Digital mammography. Left breast, medio-lateral oblique projection. 61-year-old patient.
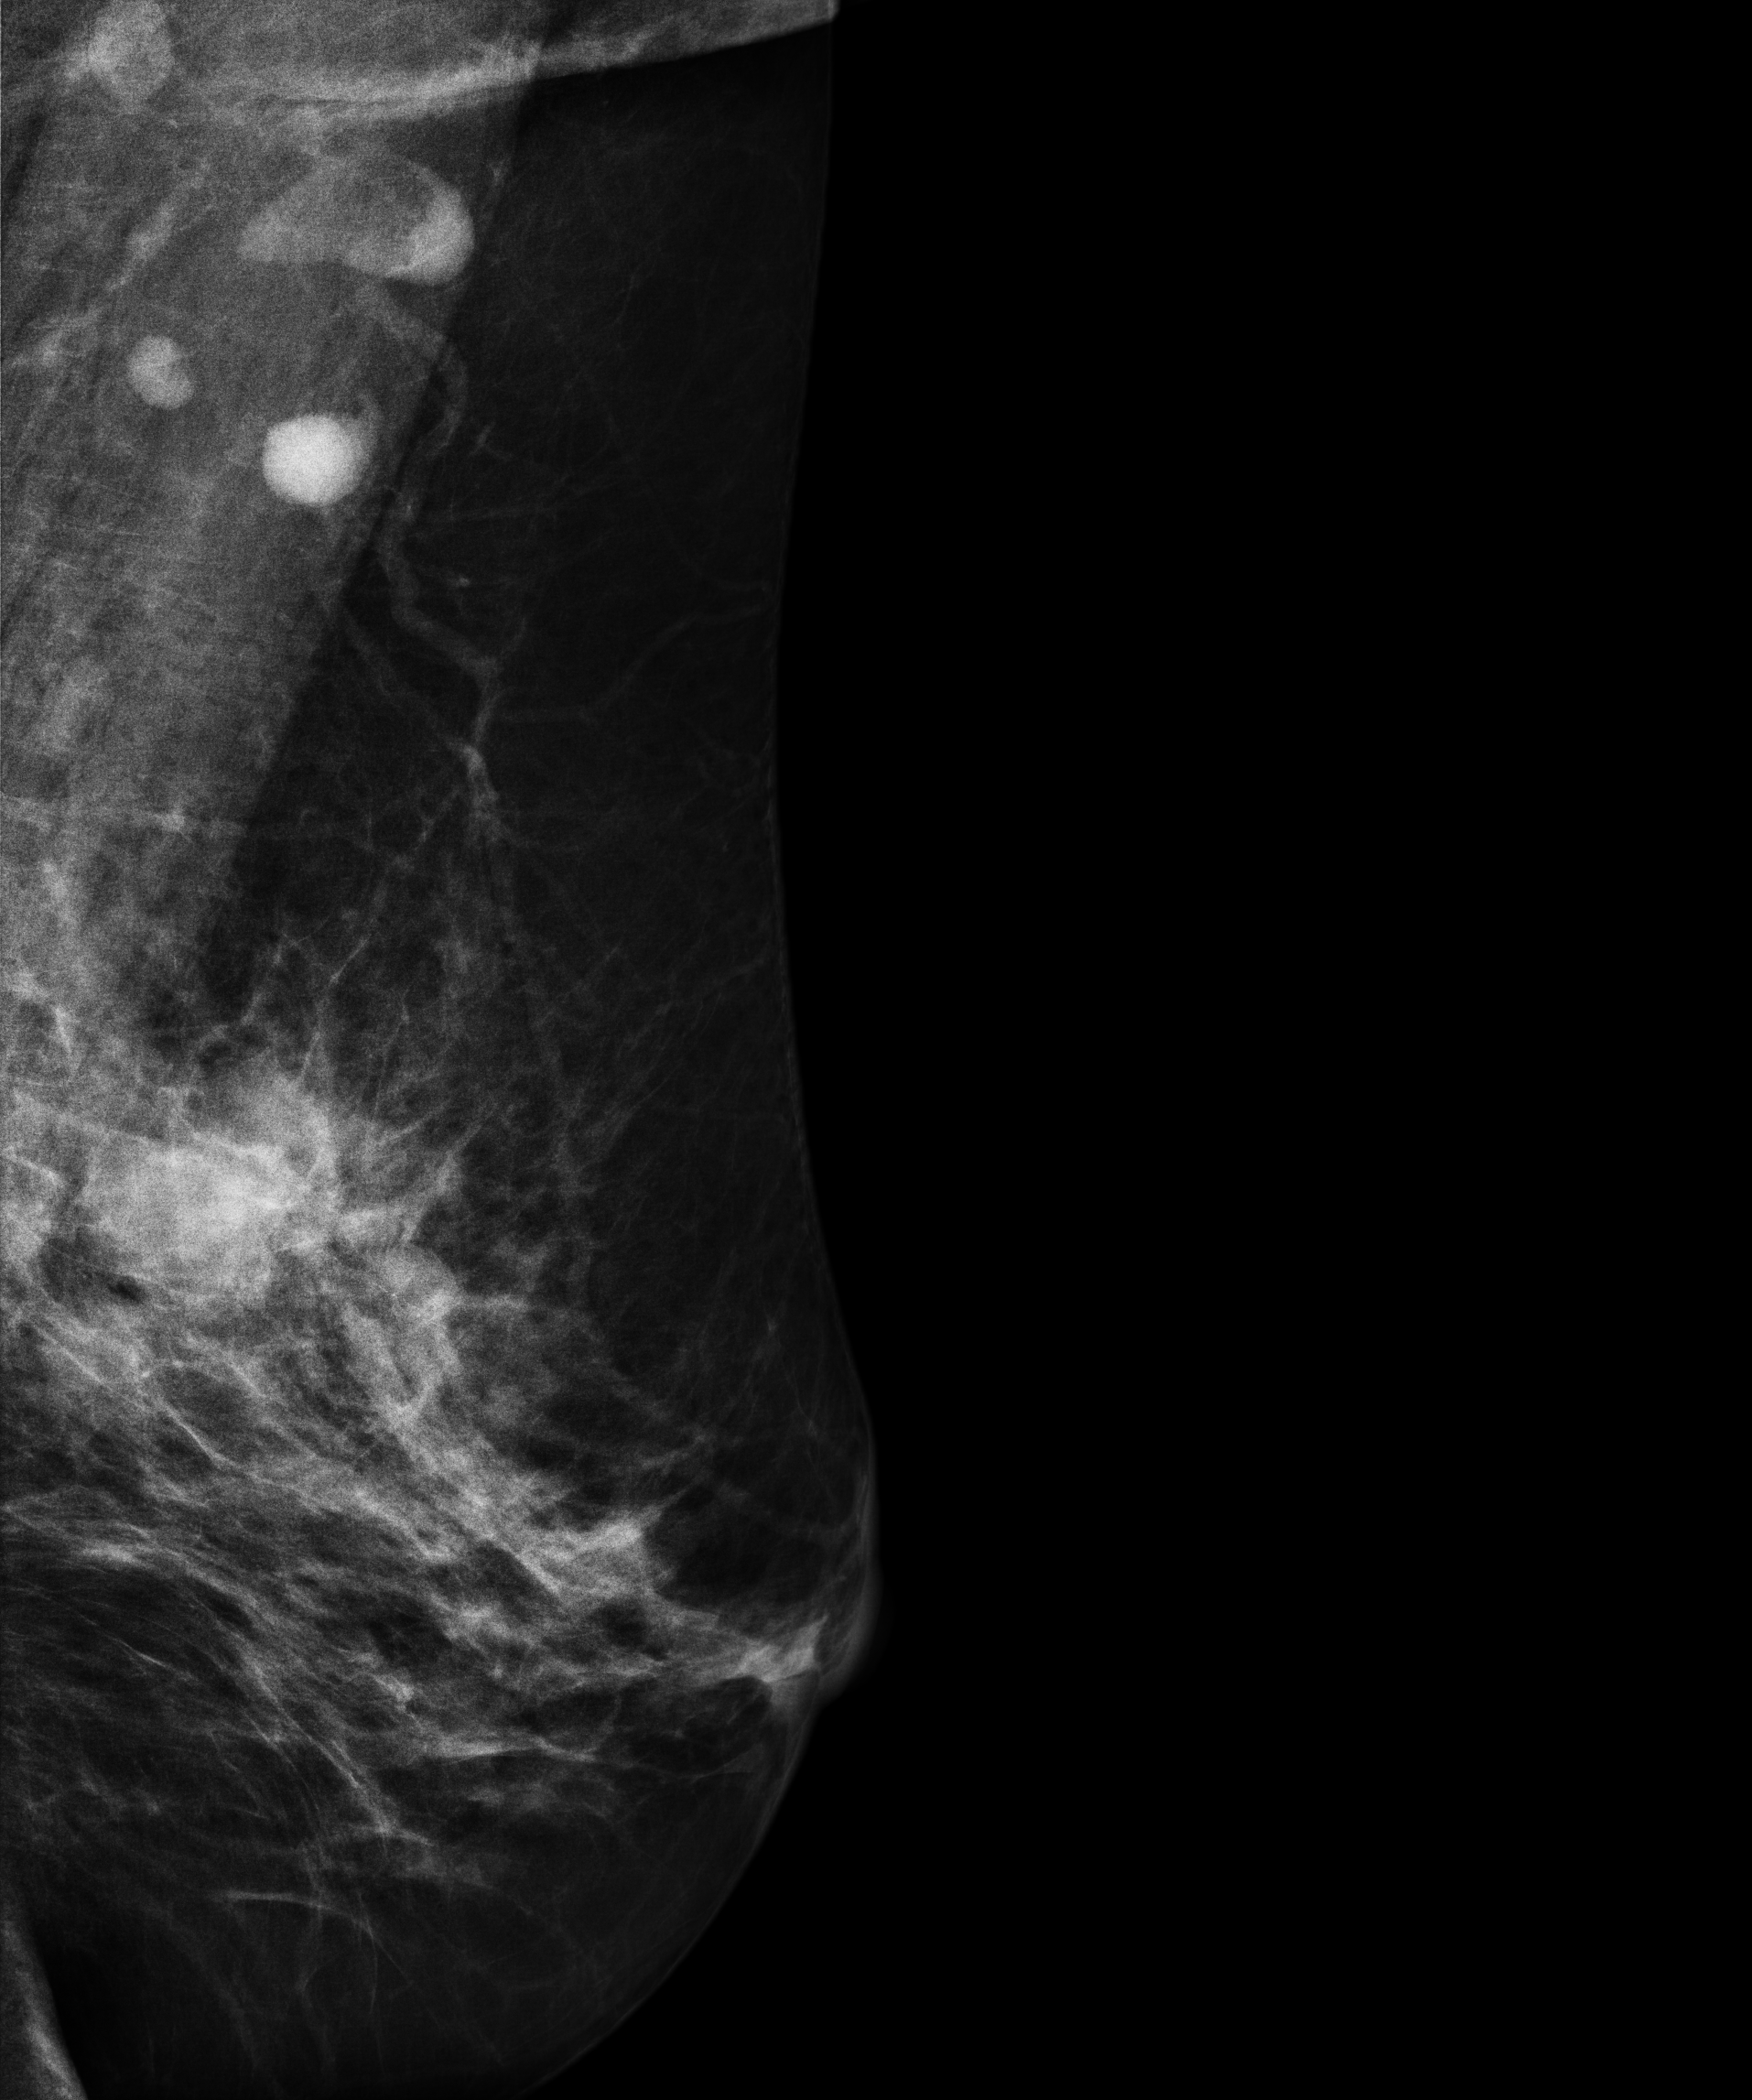
This breast has a mass, biopsy-confirmed malignant. Molecular subtype: triple-negative.